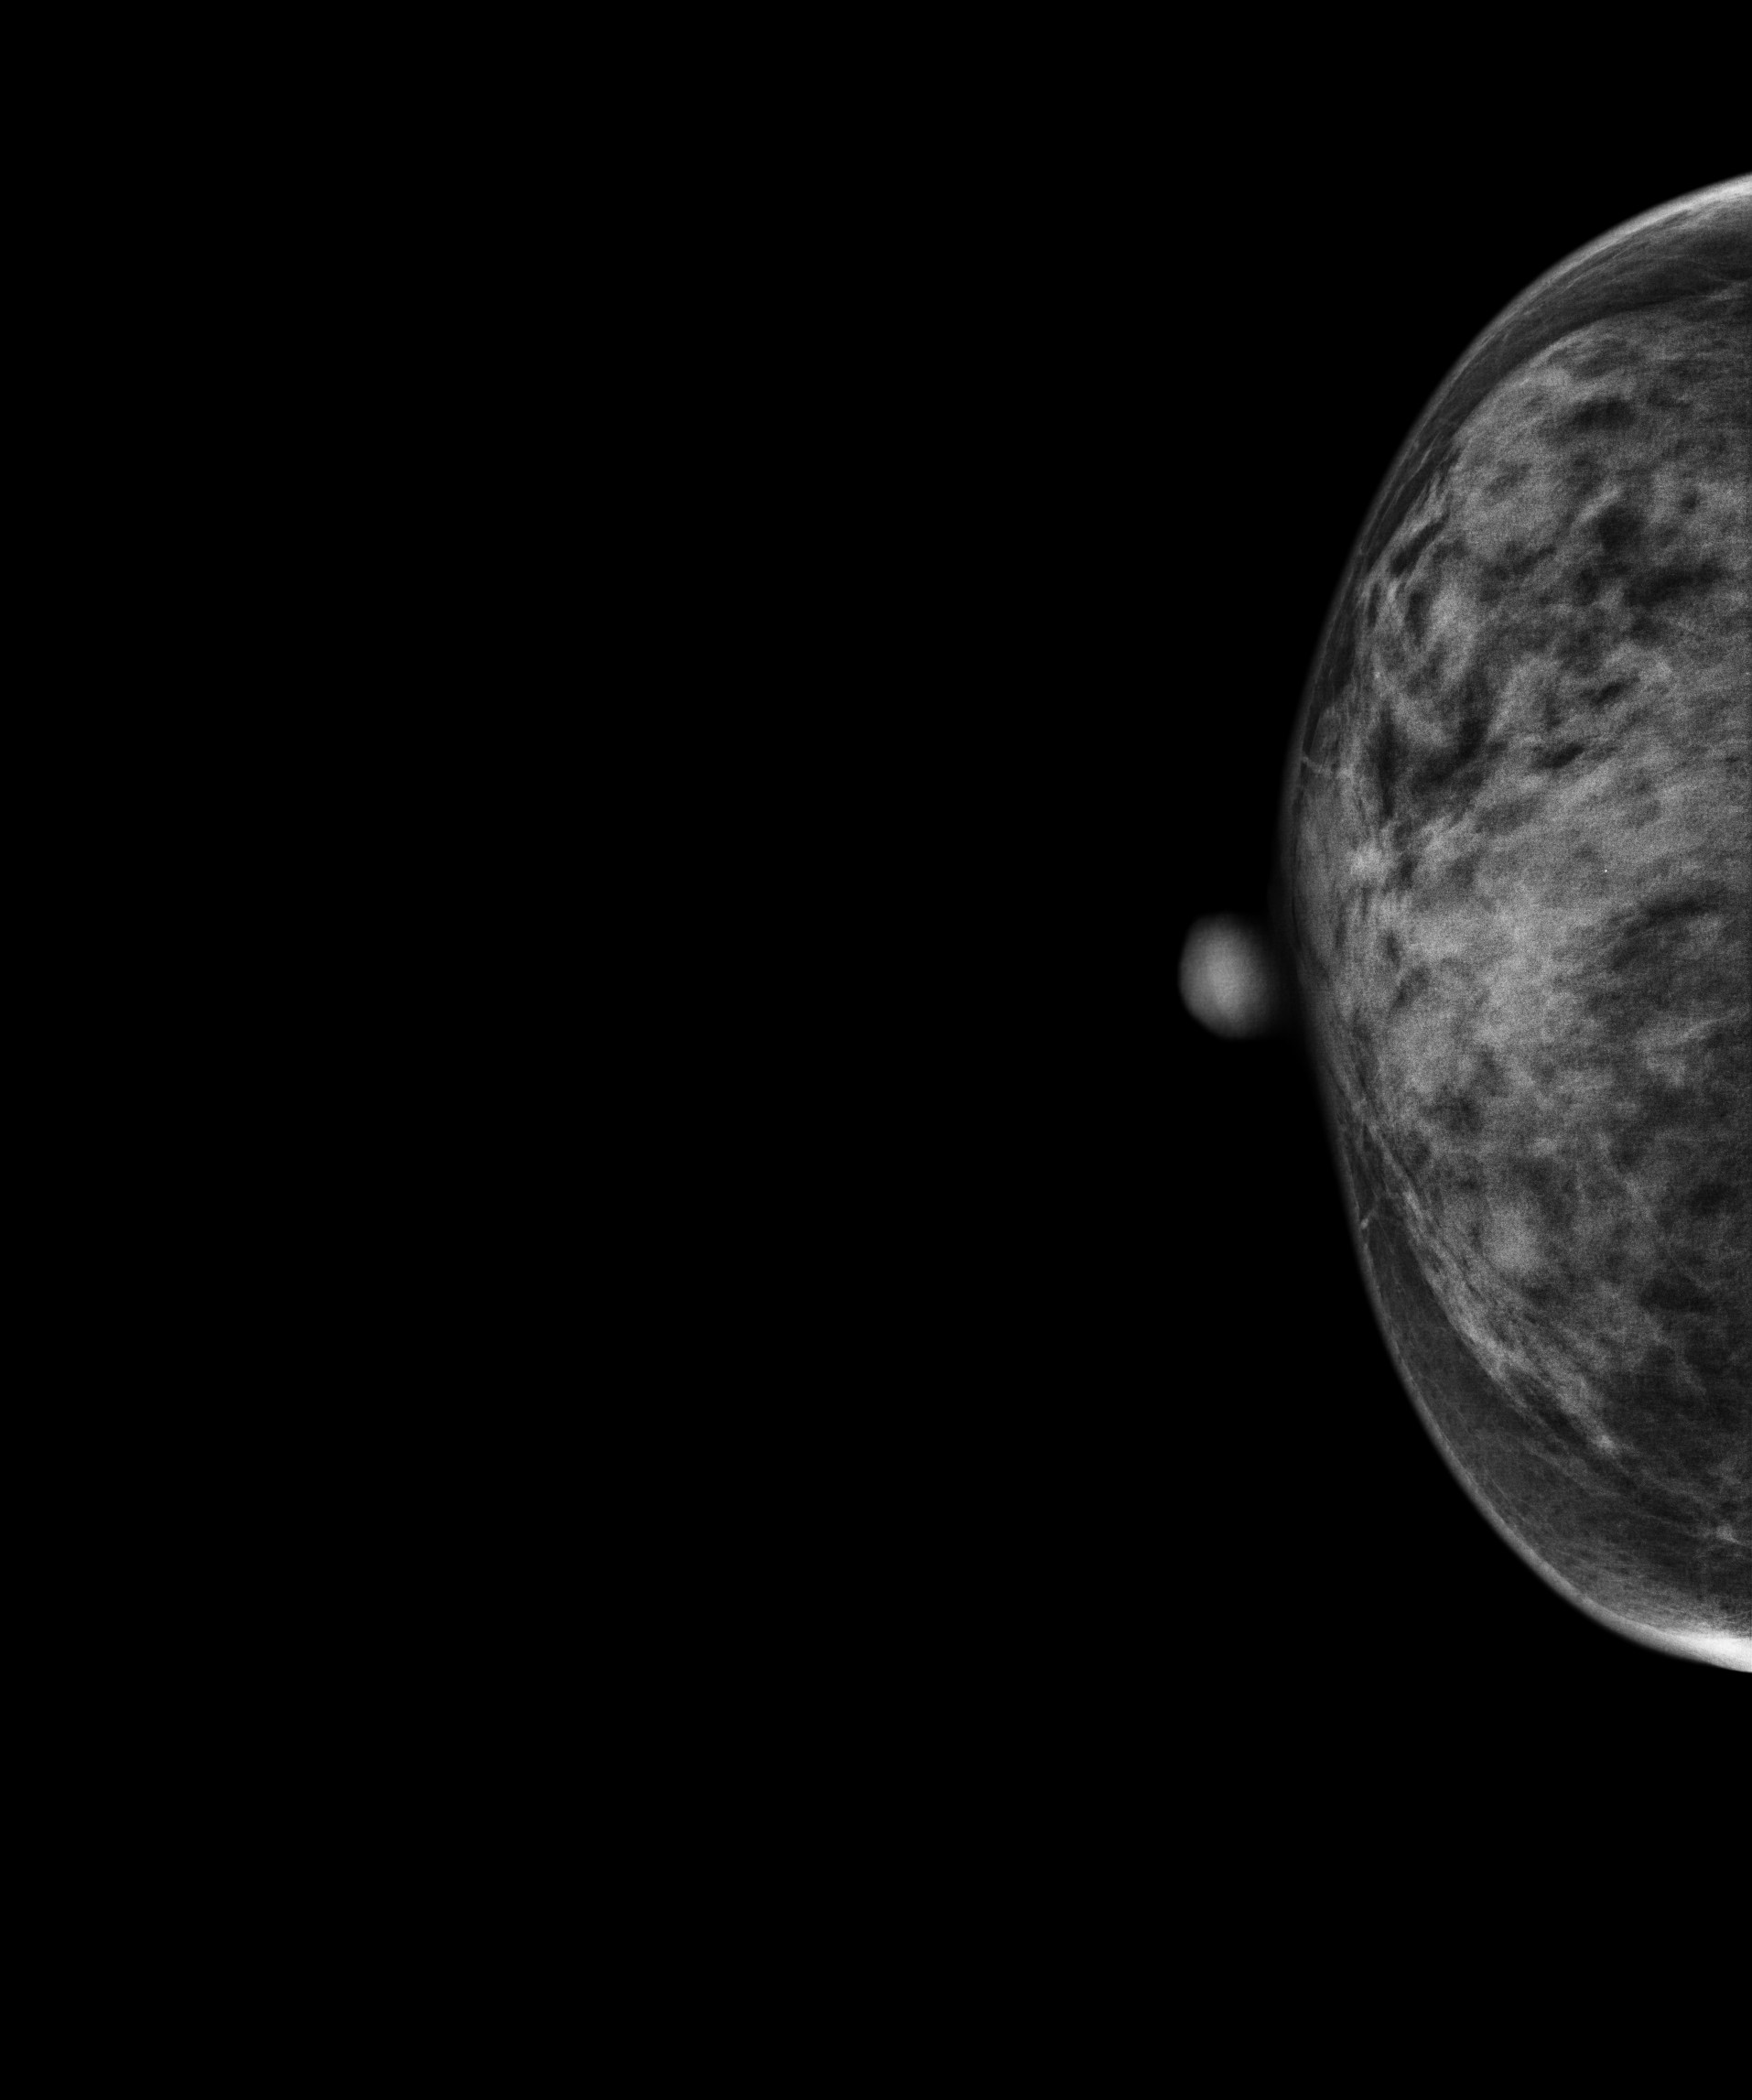
Digital mammography. Right breast, cranio-caudal projection. 38-year-old patient.
Contralateral breast — no documented abnormality on this side.